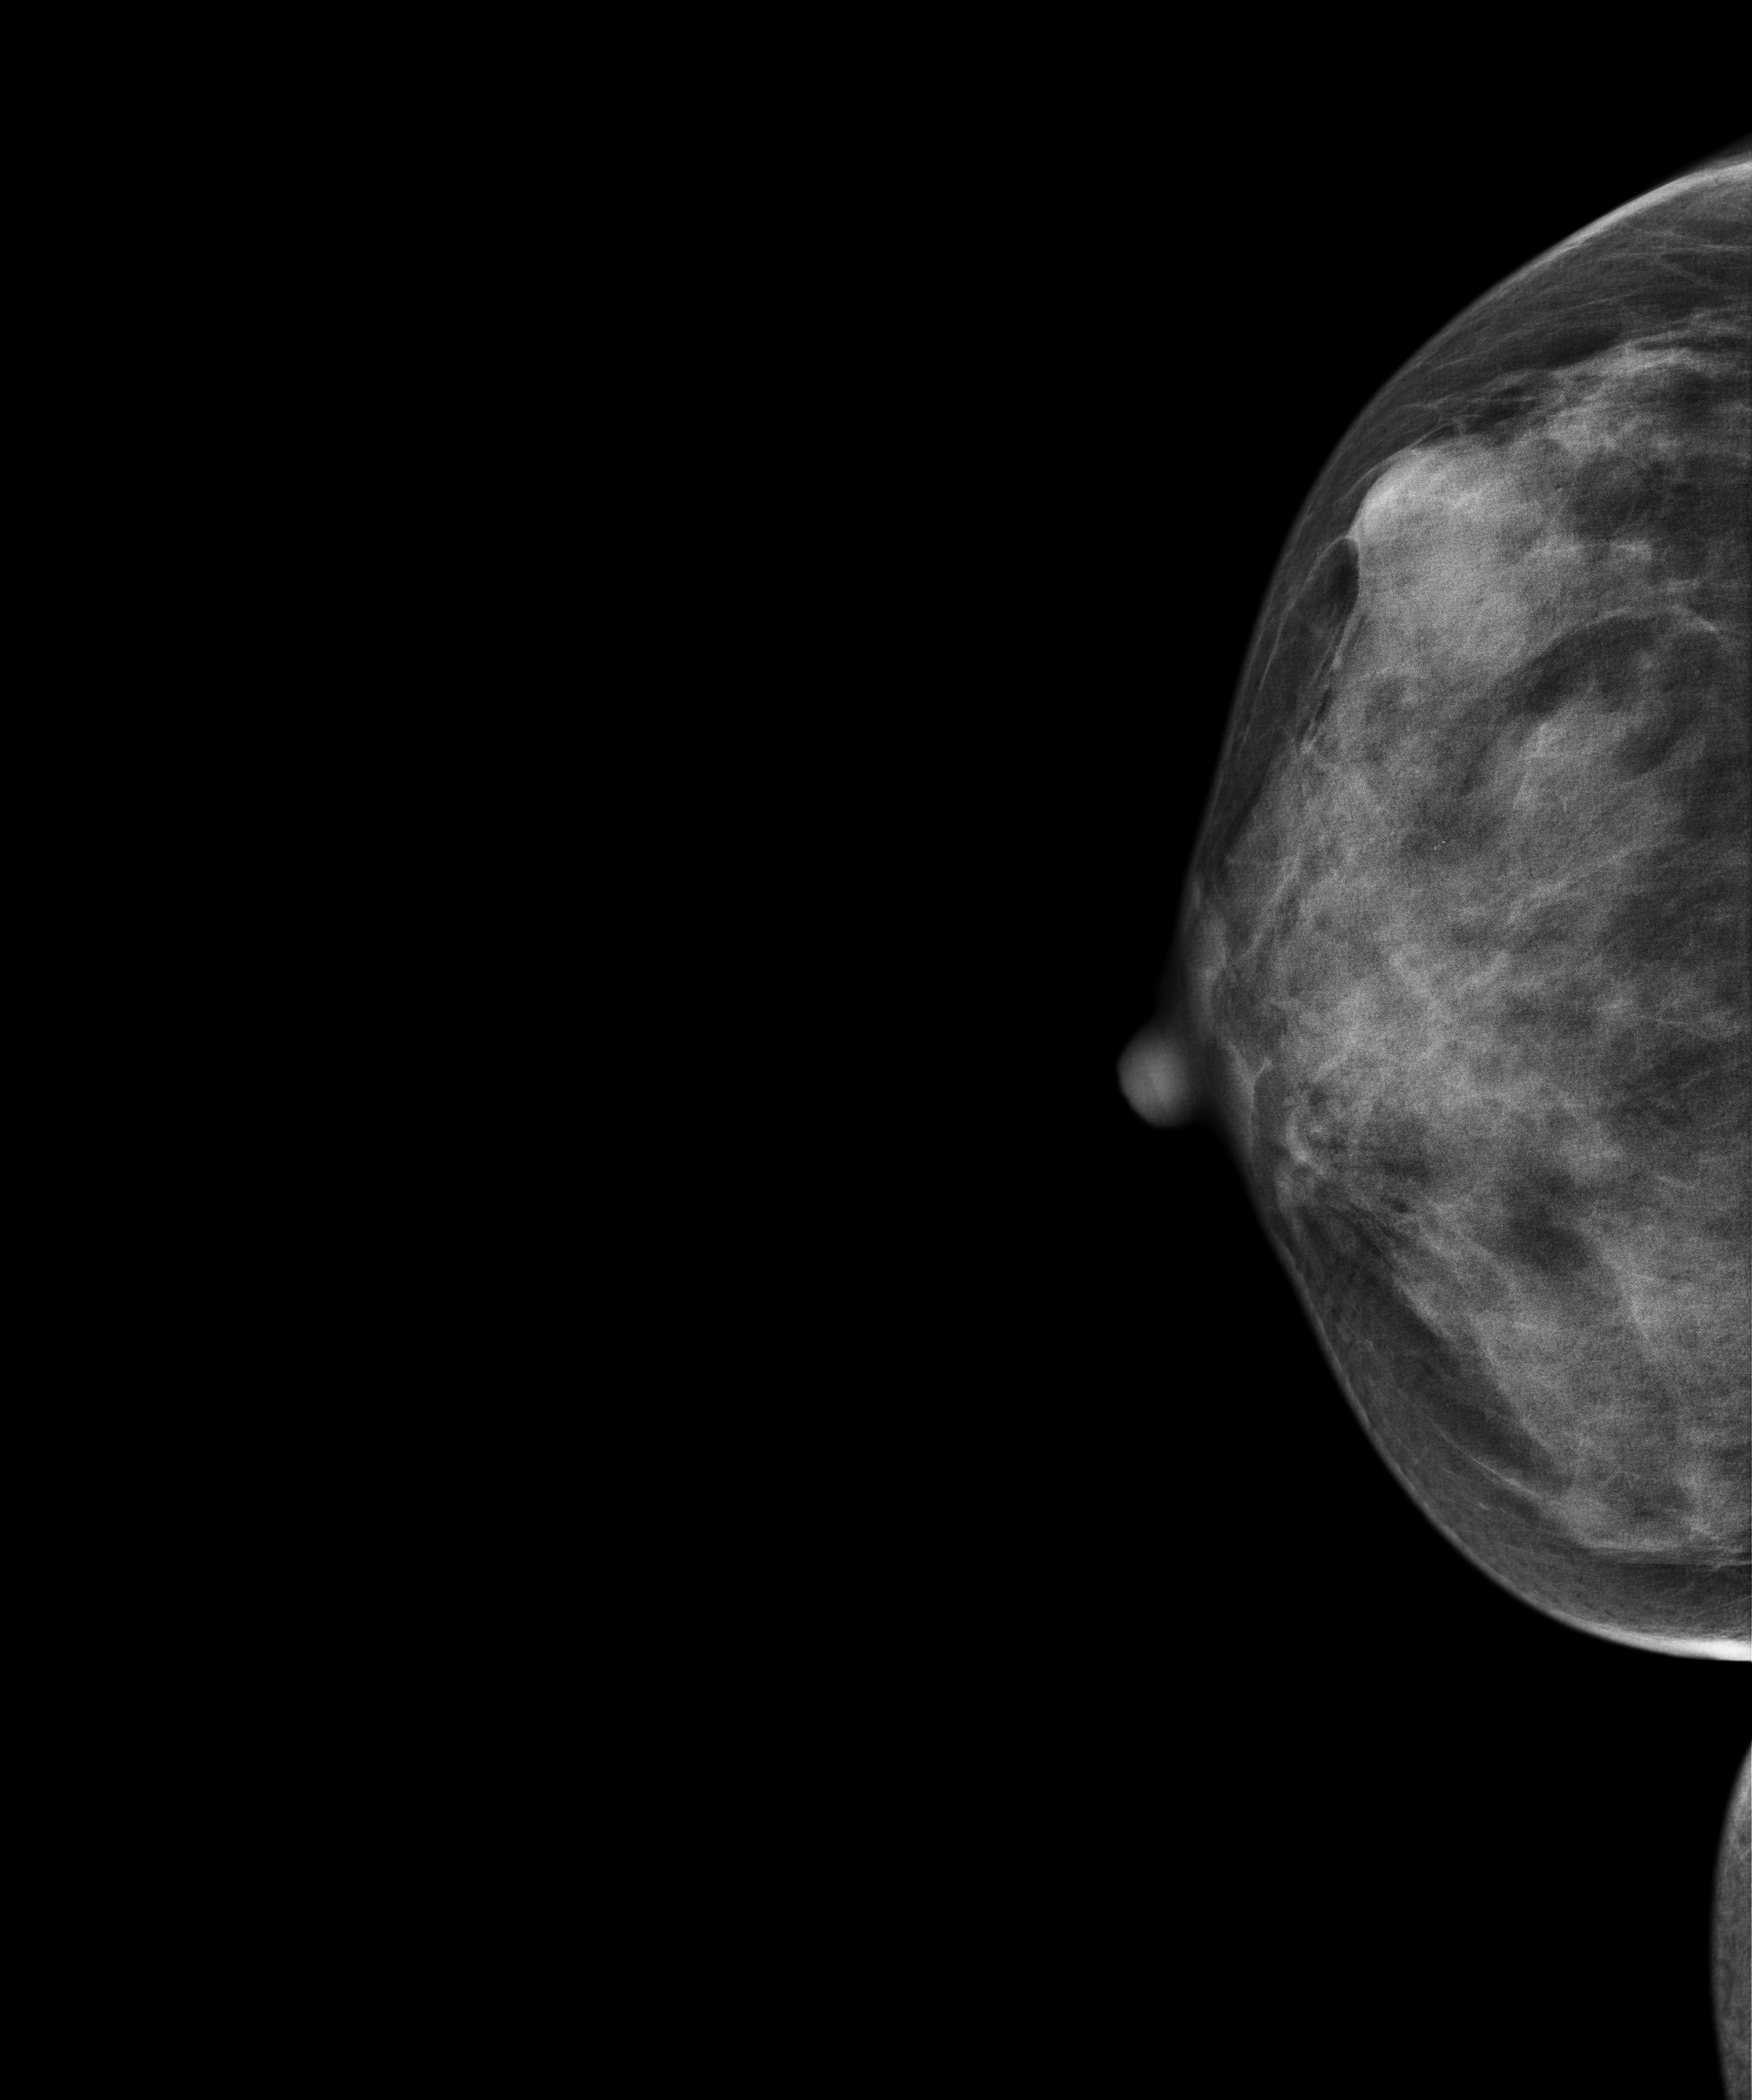
Right-breast mammogram, CC. Patient age 46.
This breast has a mass, biopsy-proven malignant. Molecular subtype: luminal B.